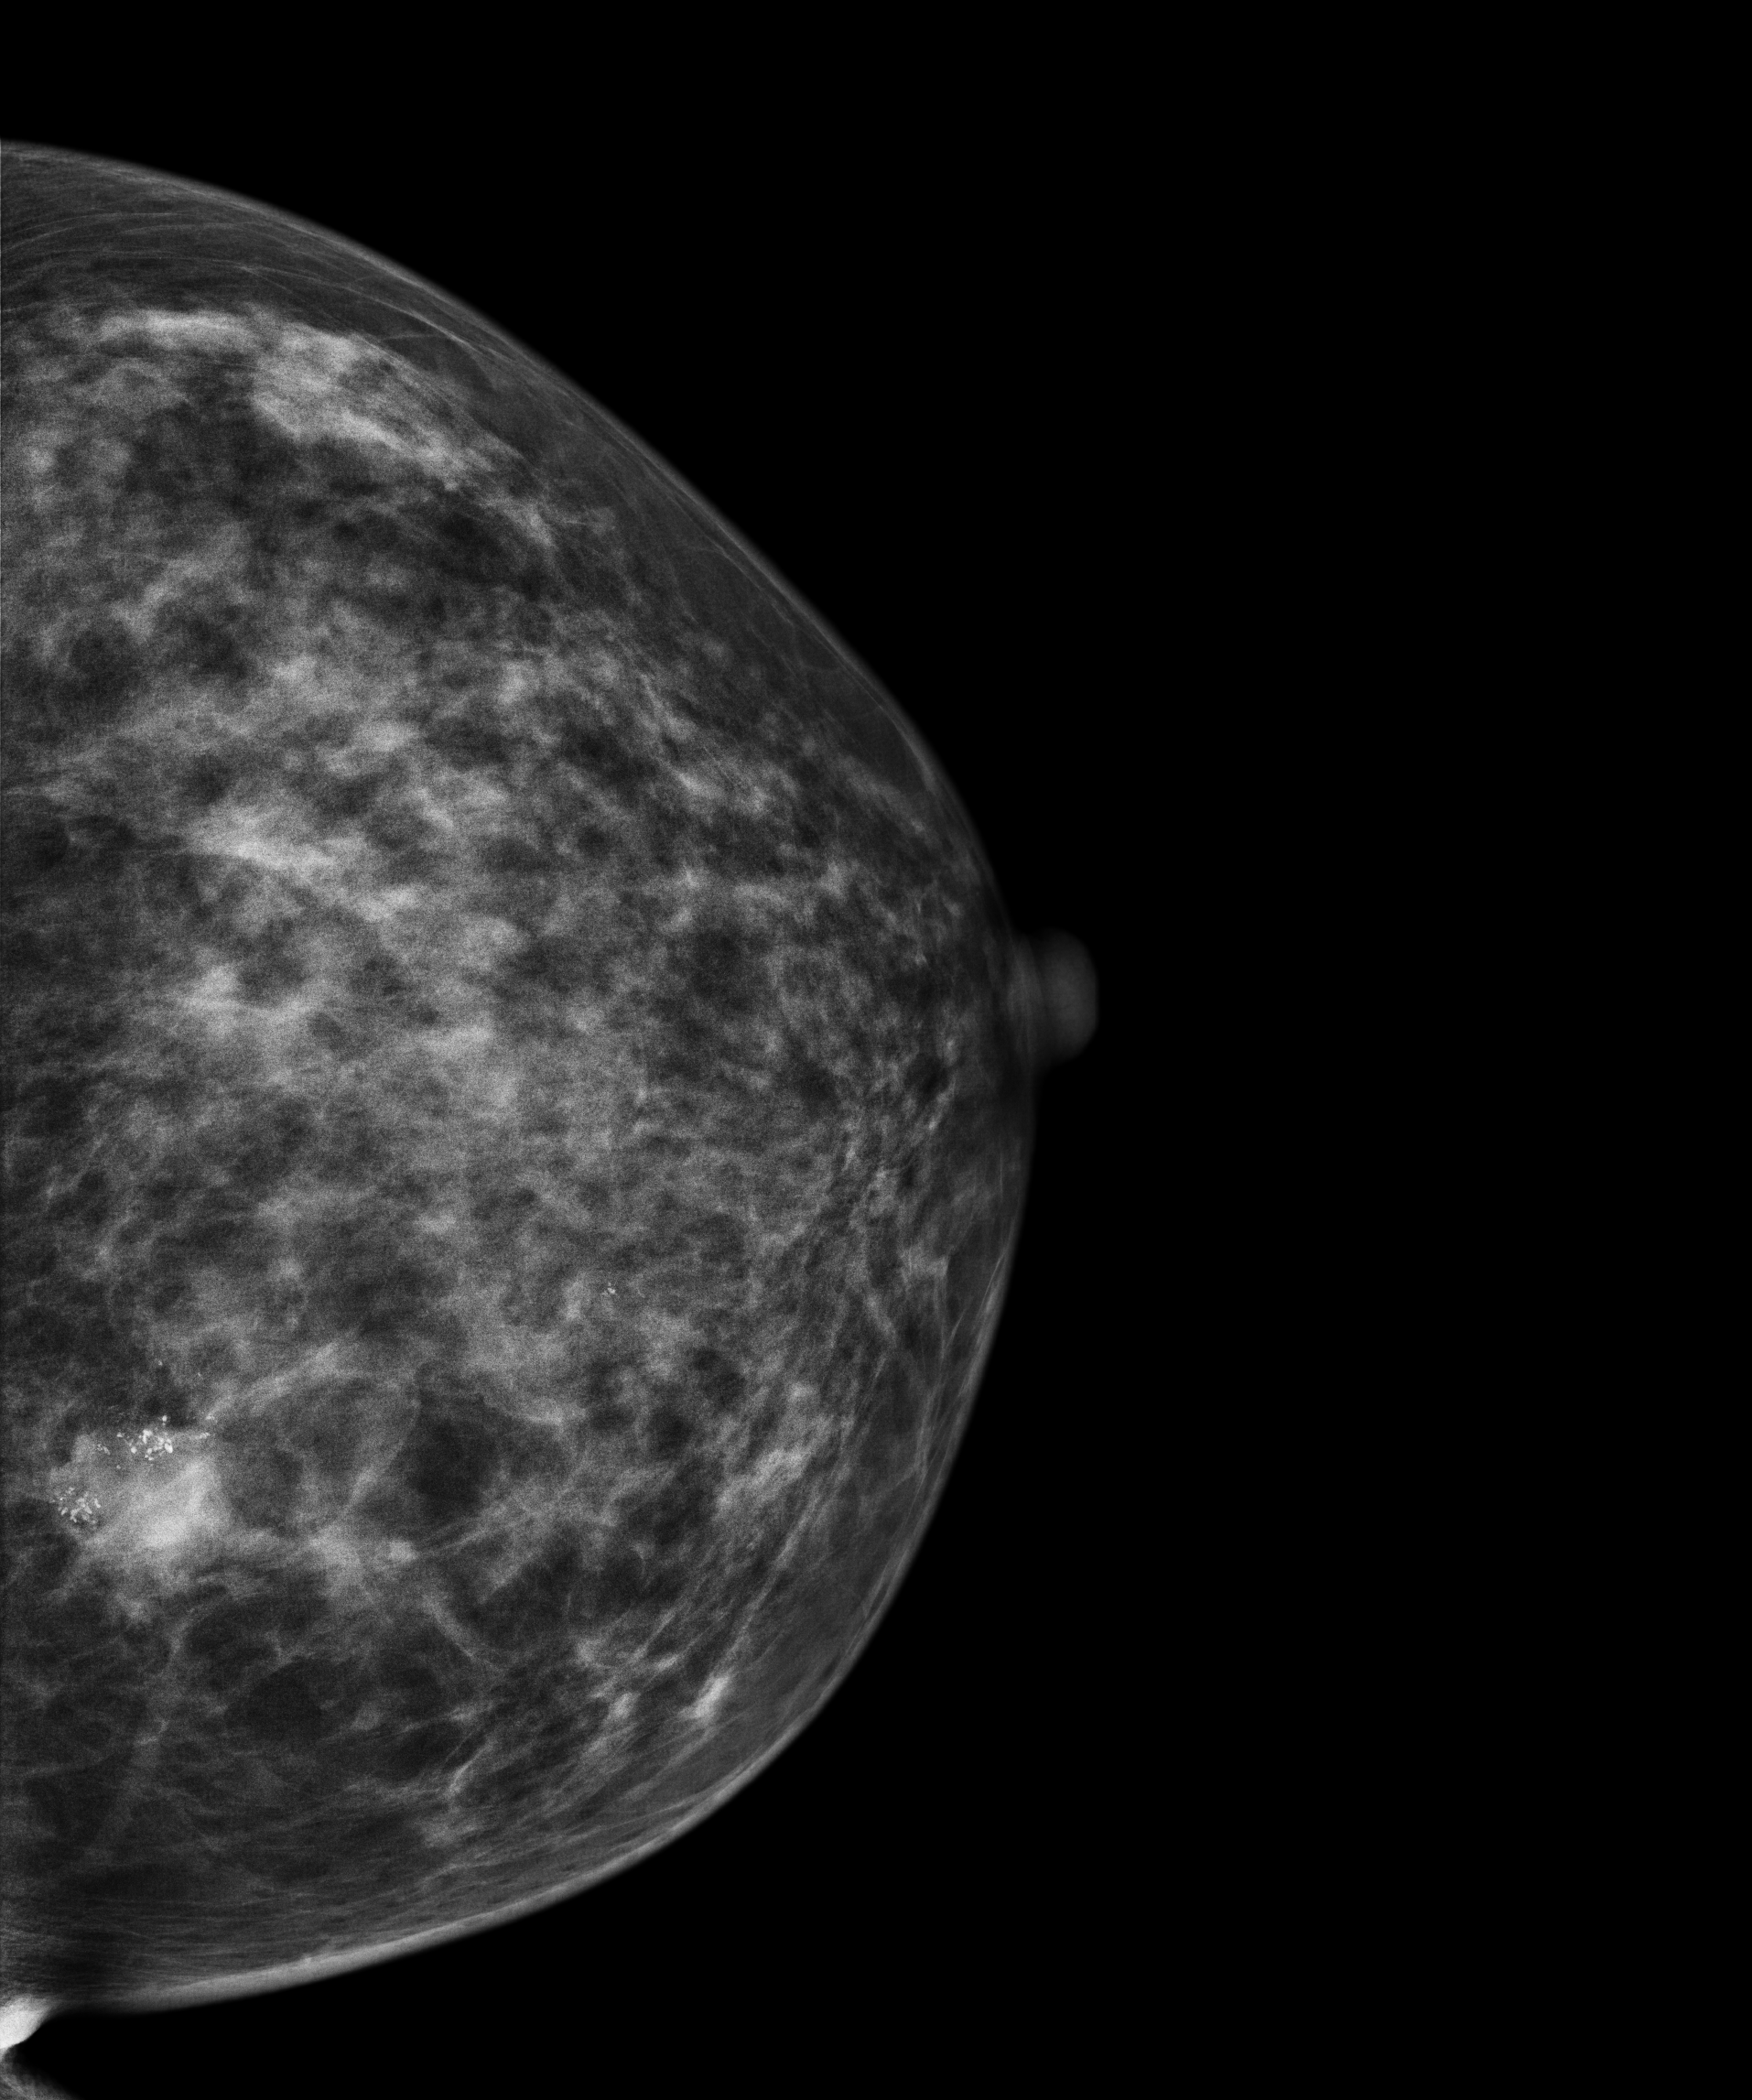
Mammogram — left CC. 47 y/o patient.
This breast has a mass and calcifications, histologically confirmed malignant.